Mammogram, right breast, CC view. 43-year-old patient.
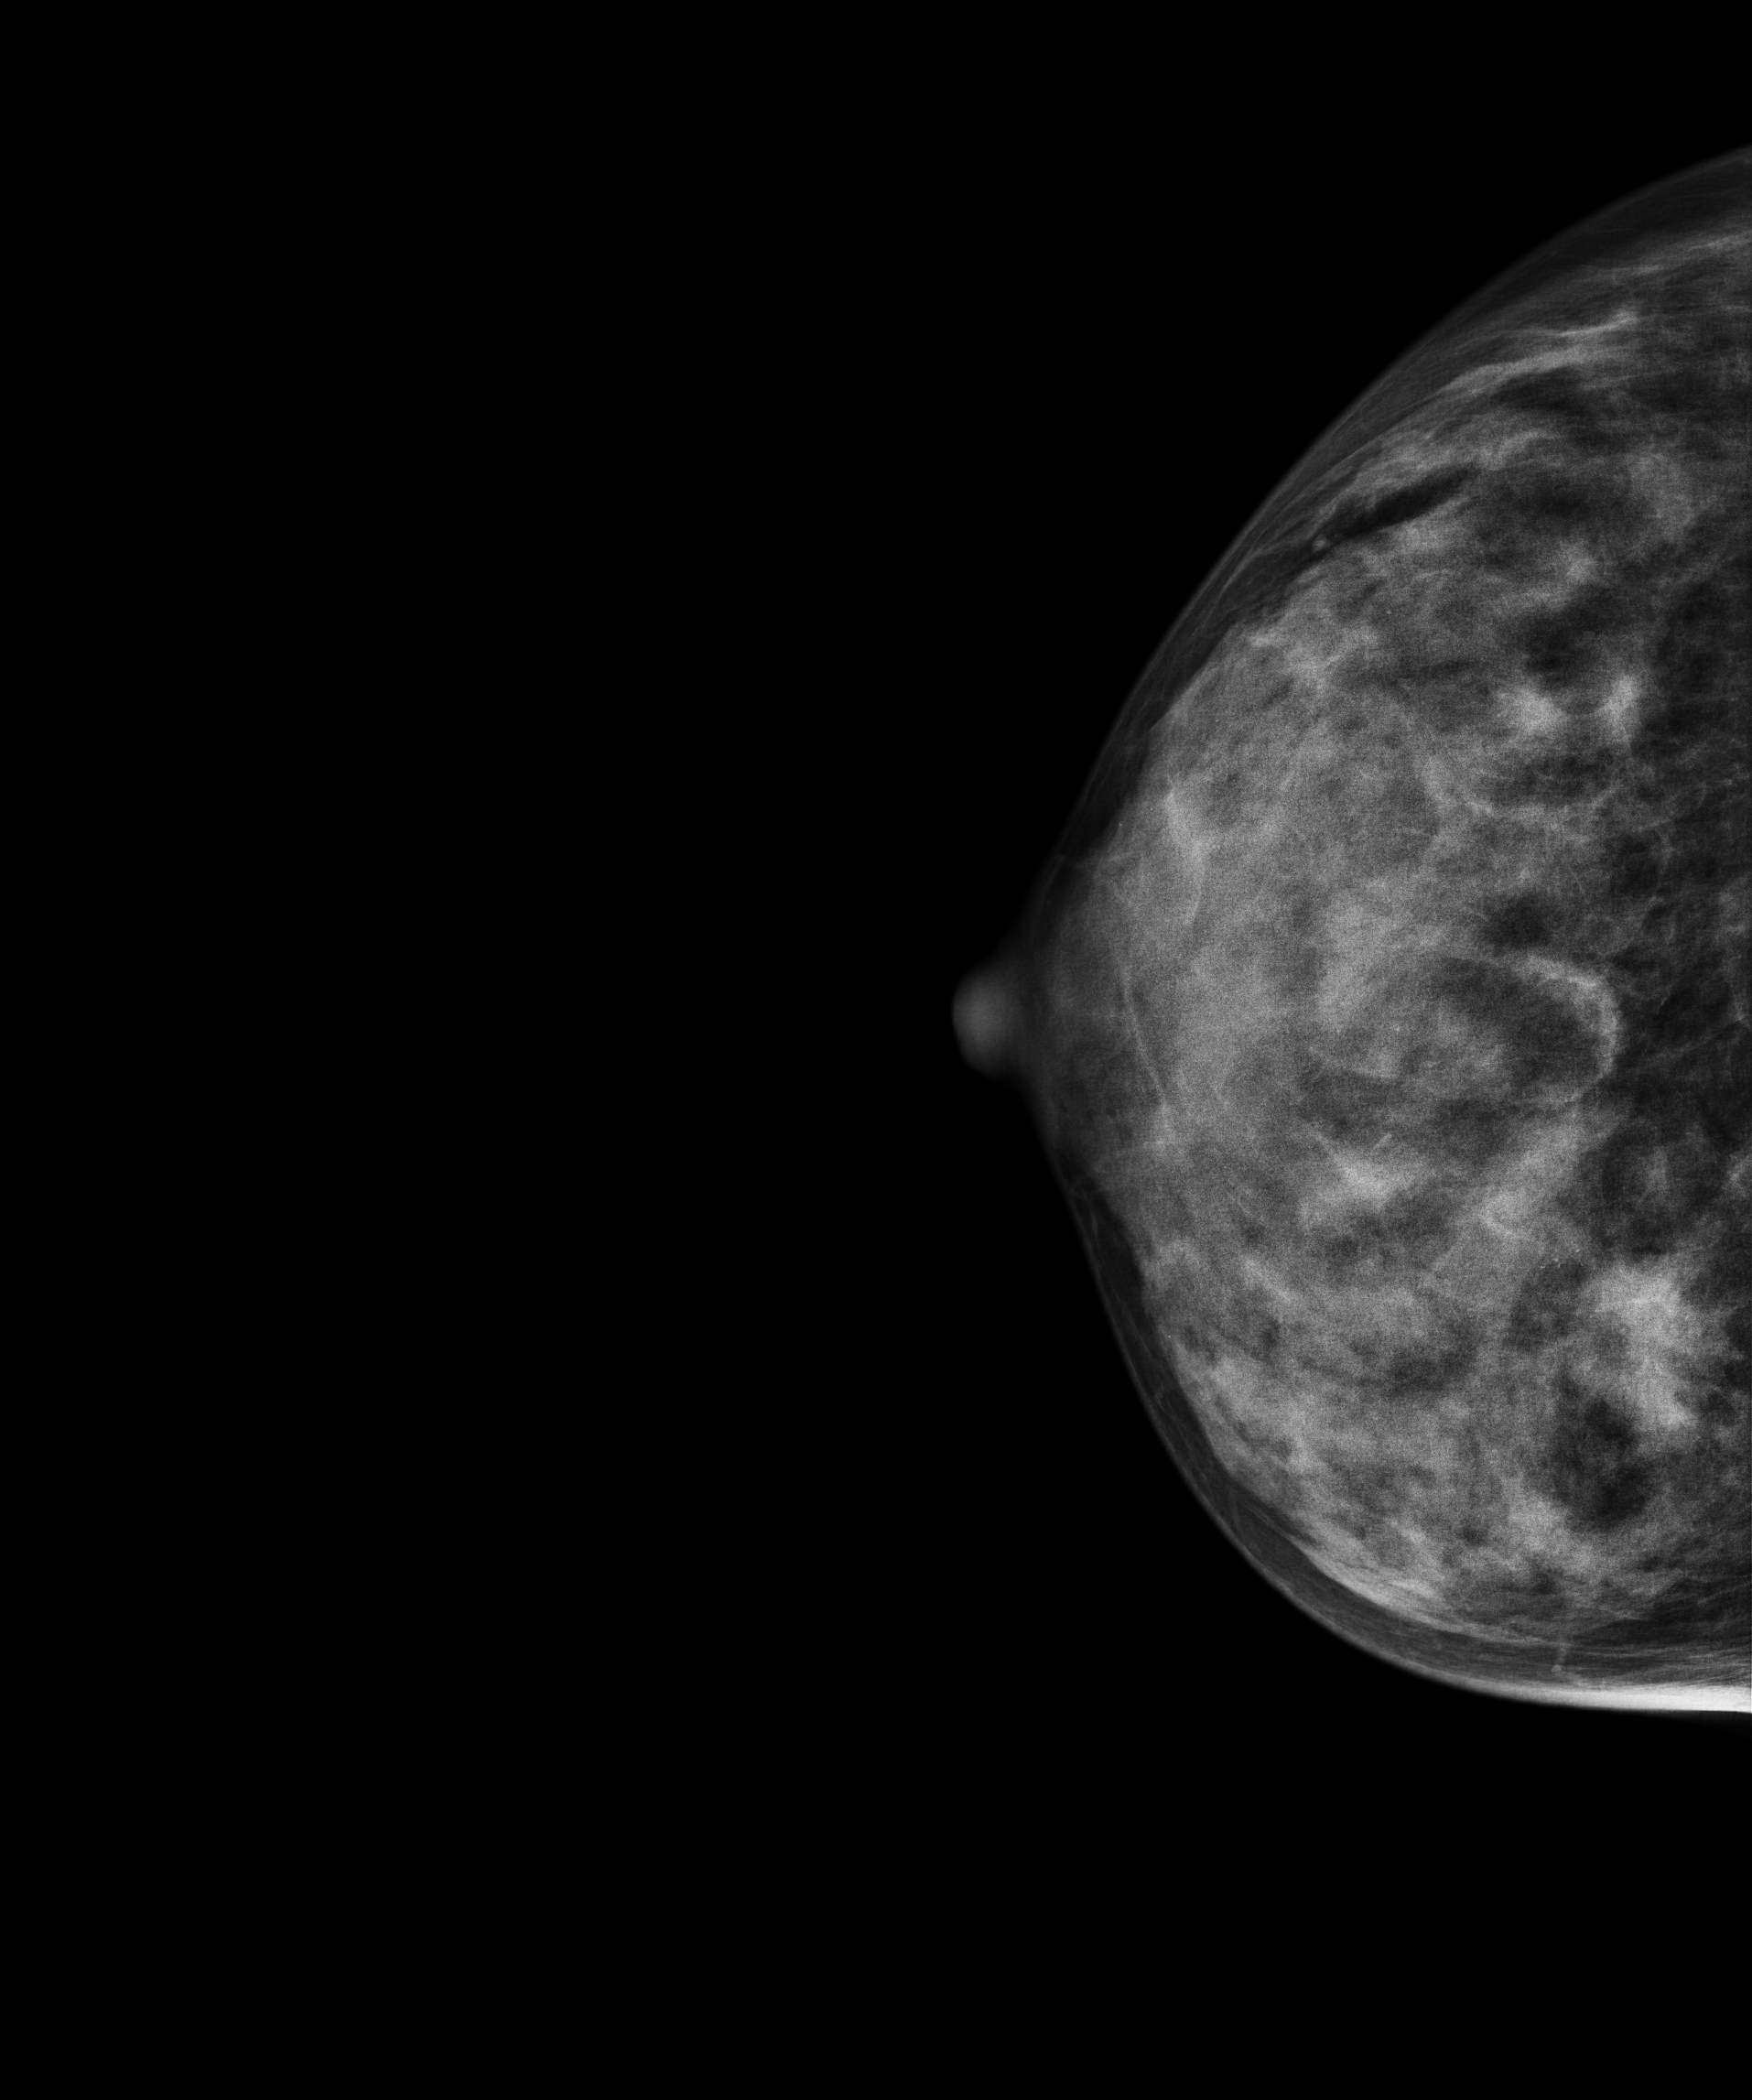
This breast has a mass, pathology-confirmed malignant. Molecular subtype: luminal B.